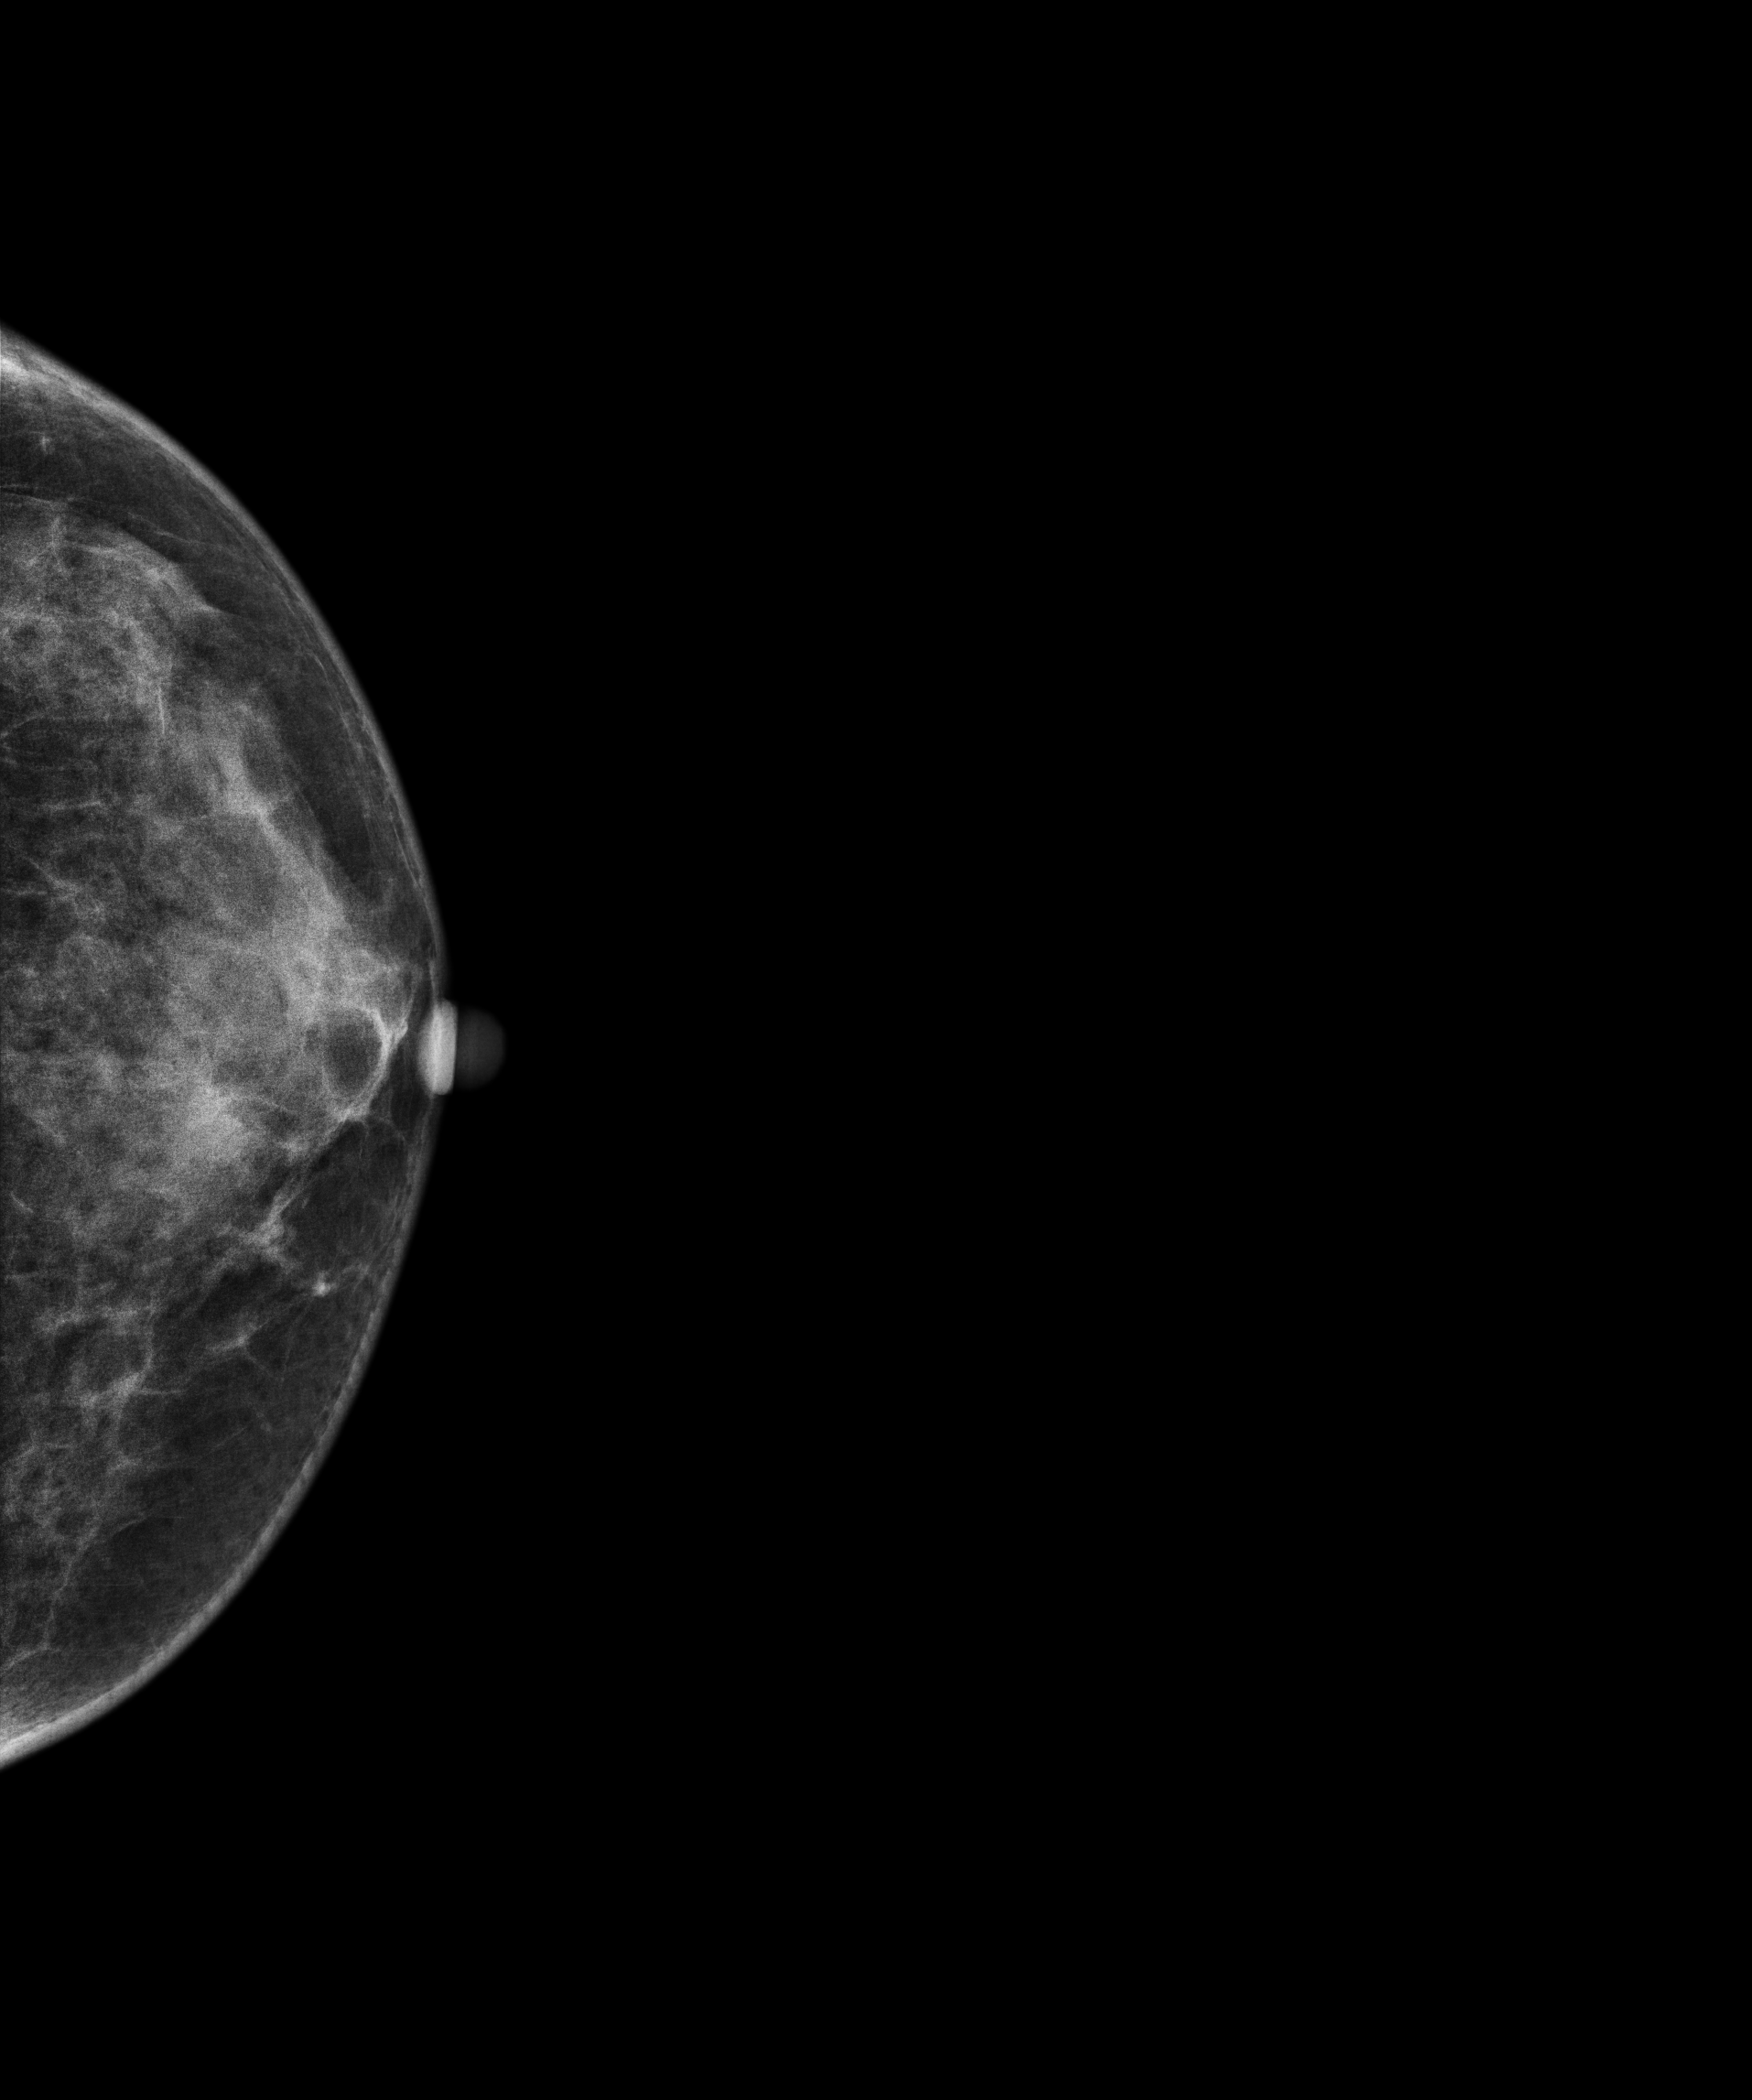
Digital mammography. Left breast, cranio-caudal projection. 41 y/o patient.
Contralateral breast — no documented abnormality on this side.